Digital mammography. Right breast, MLO projection. Patient age 42.
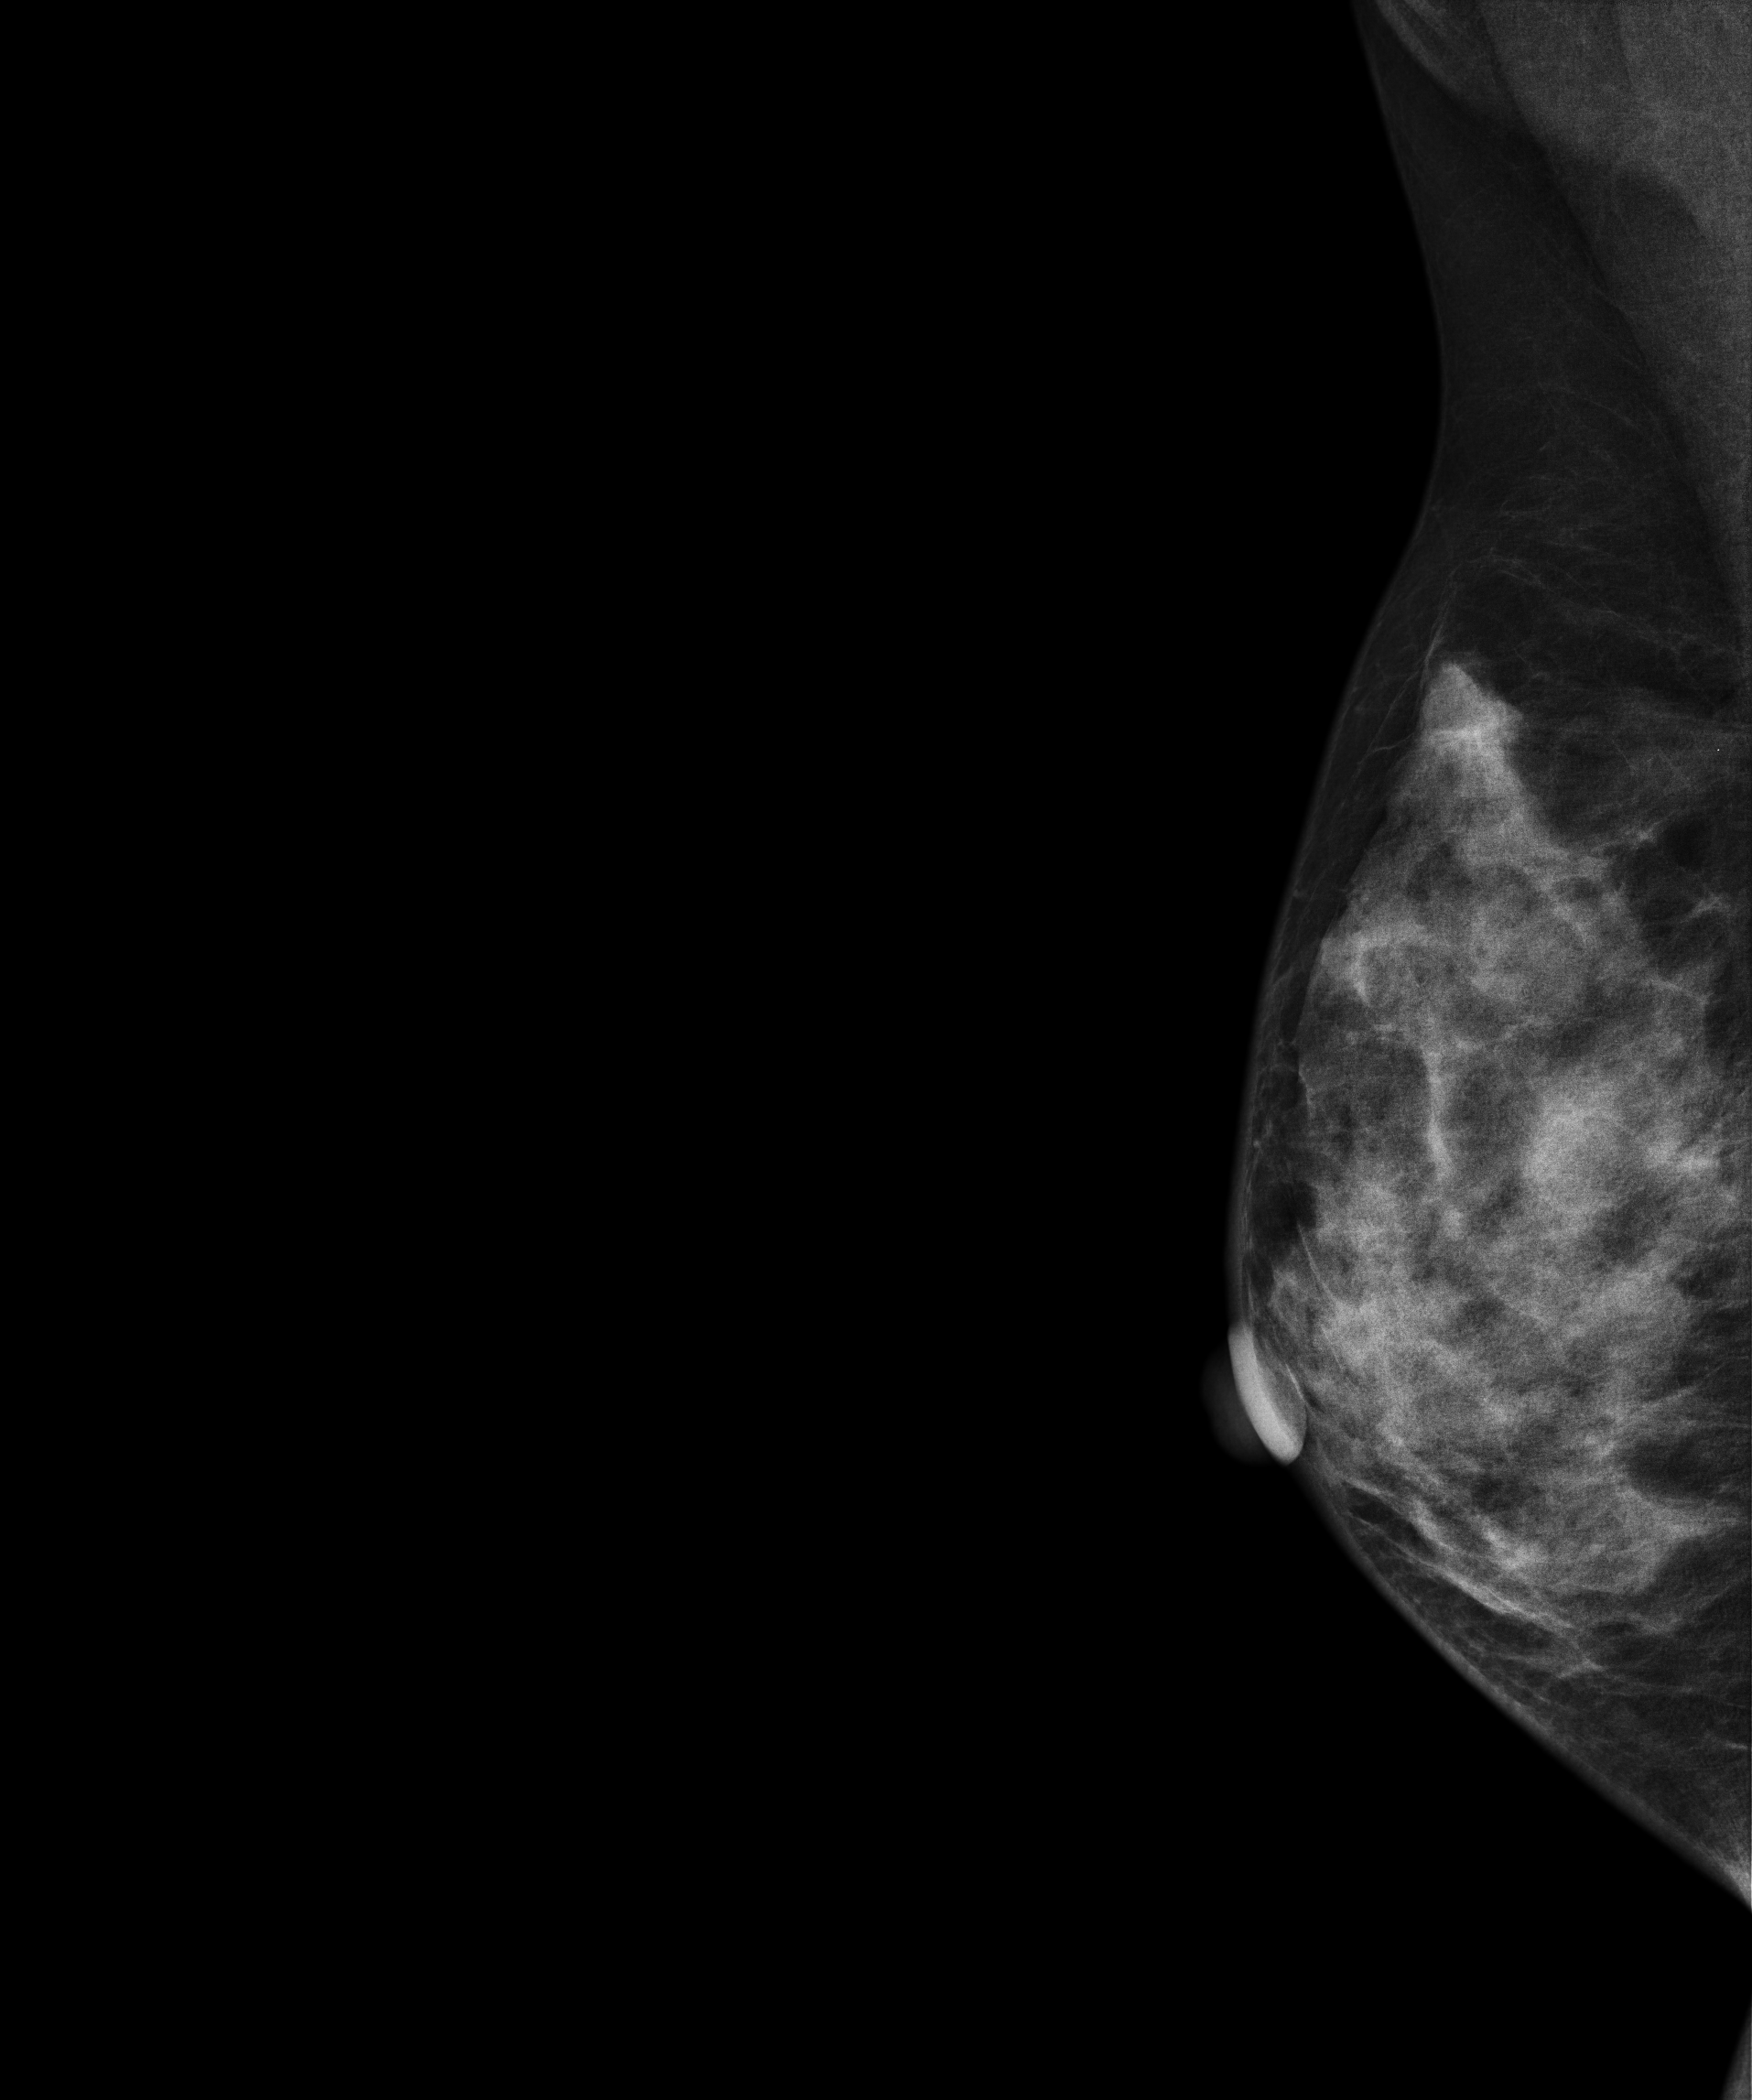
Contralateral breast — no documented abnormality on this side.